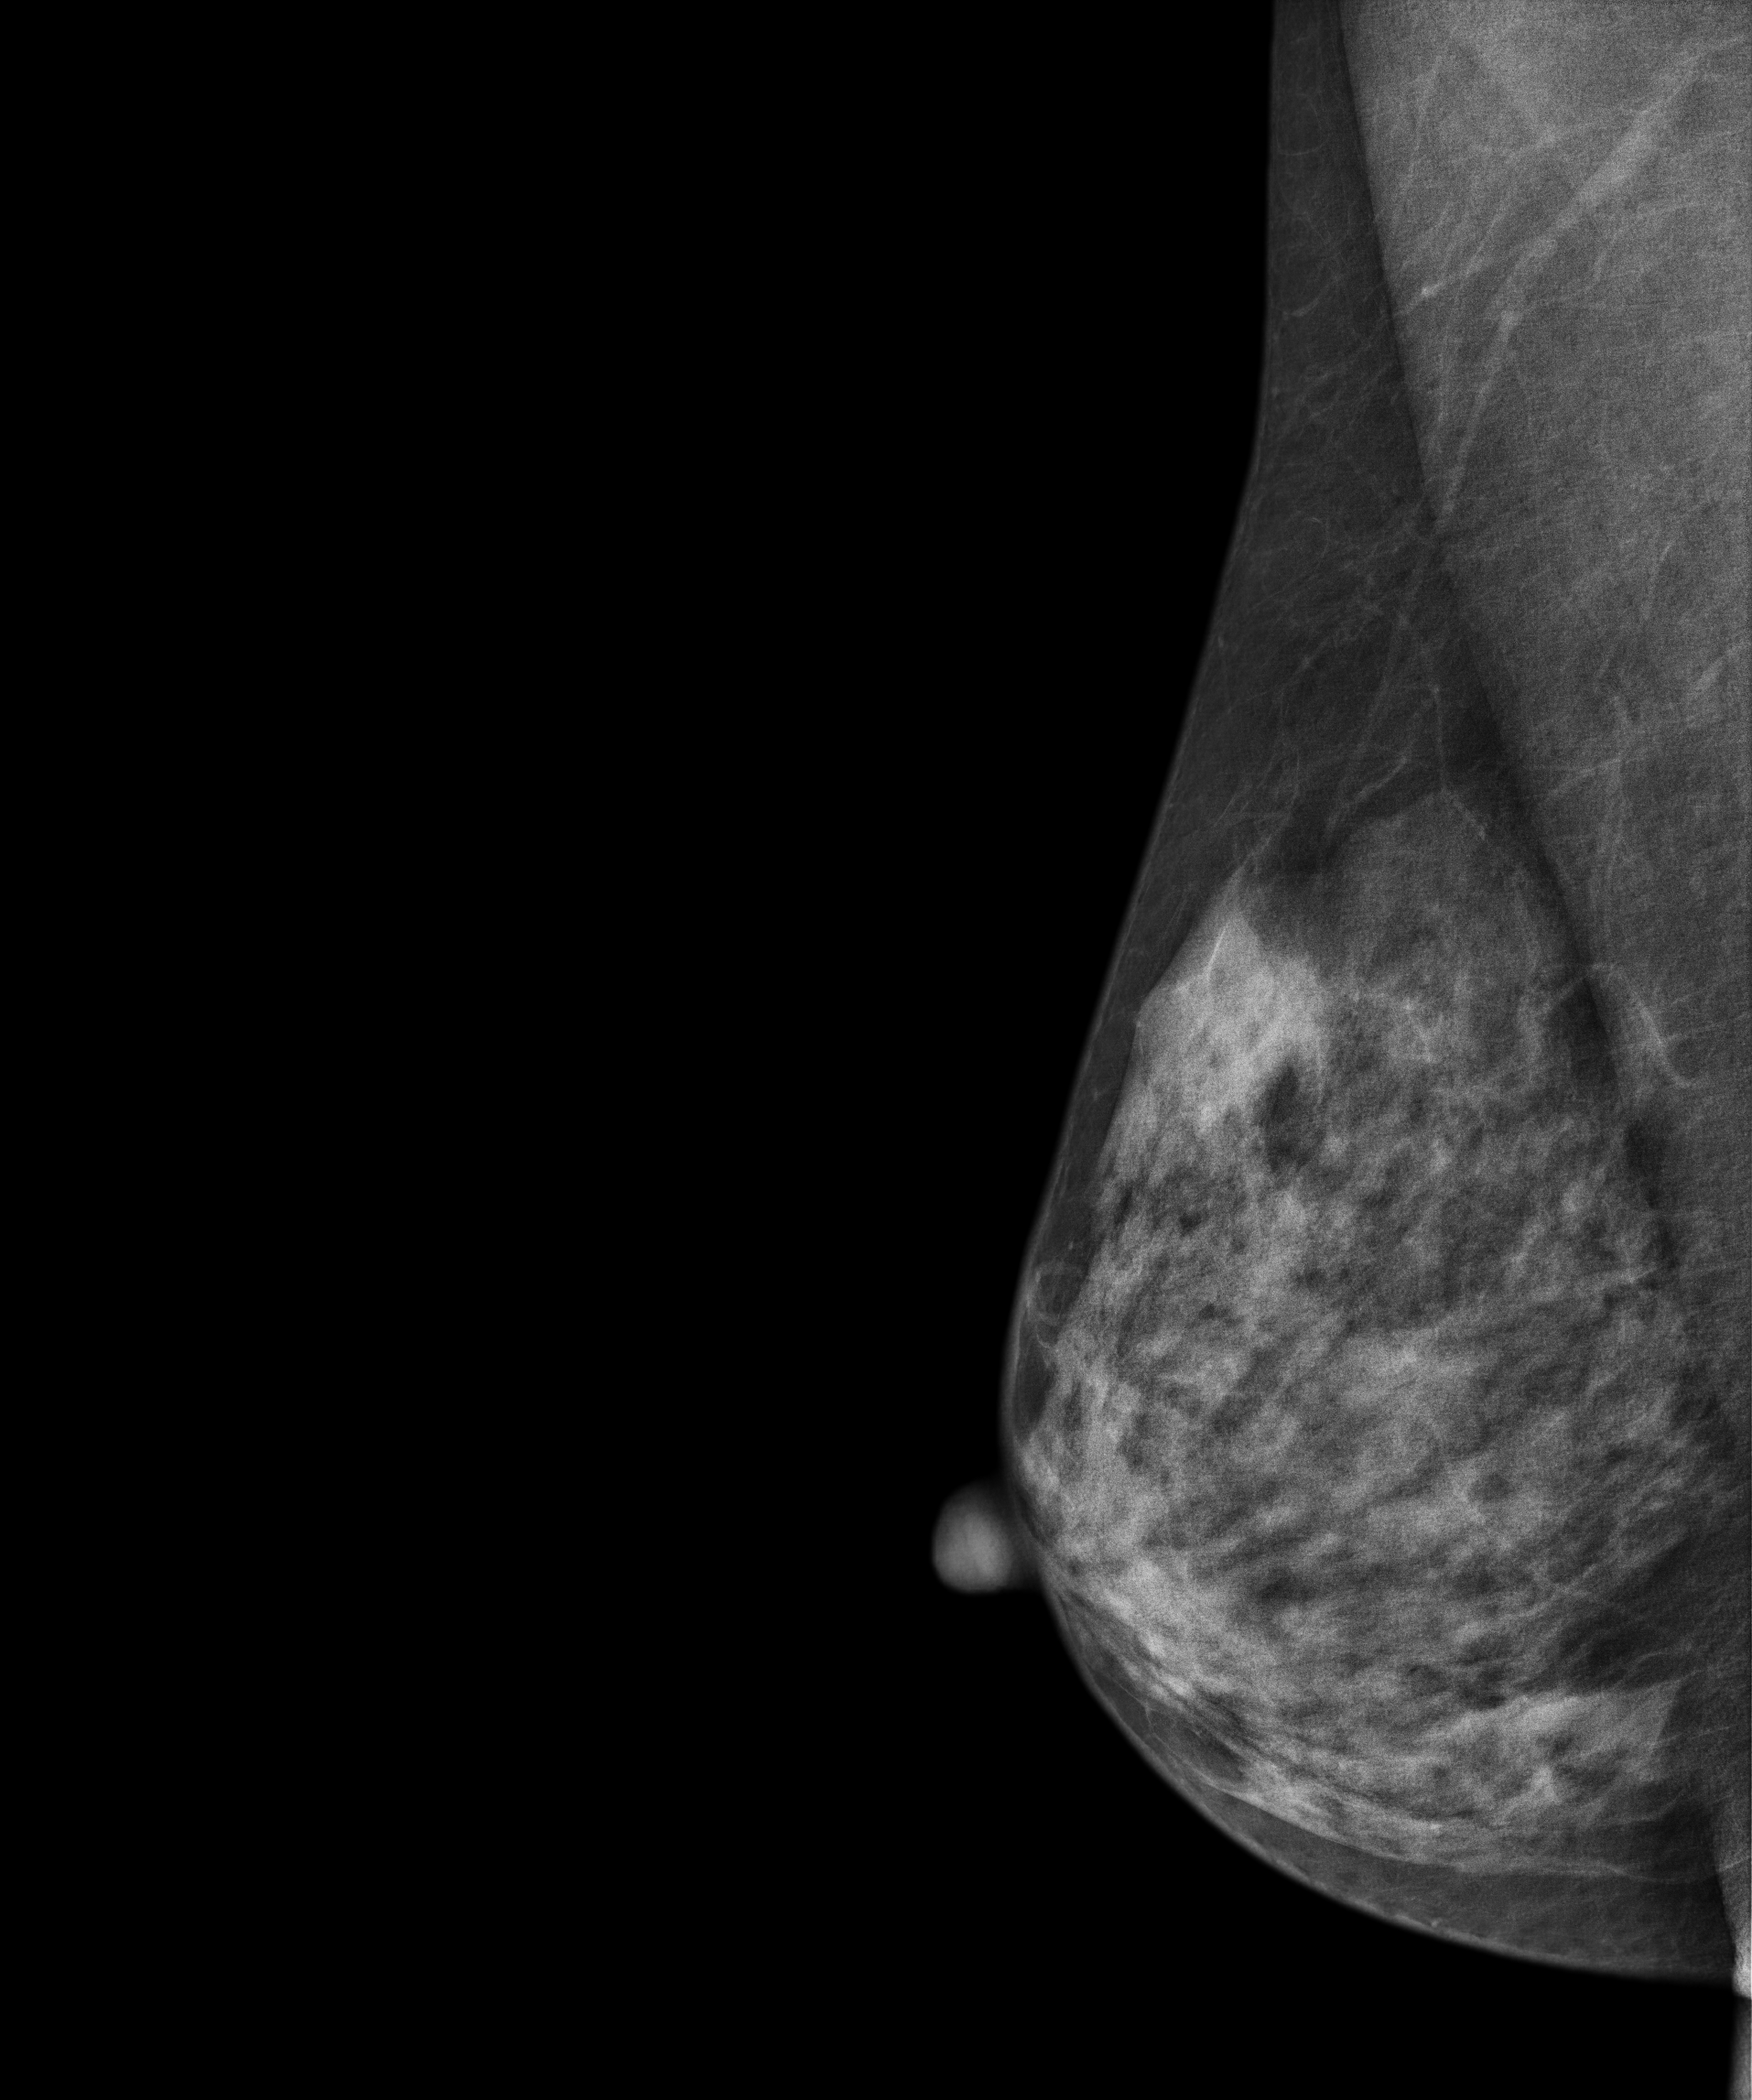
Right-breast mammogram, medio-lateral oblique. Patient age 47.
Contralateral breast — no documented abnormality on this side.